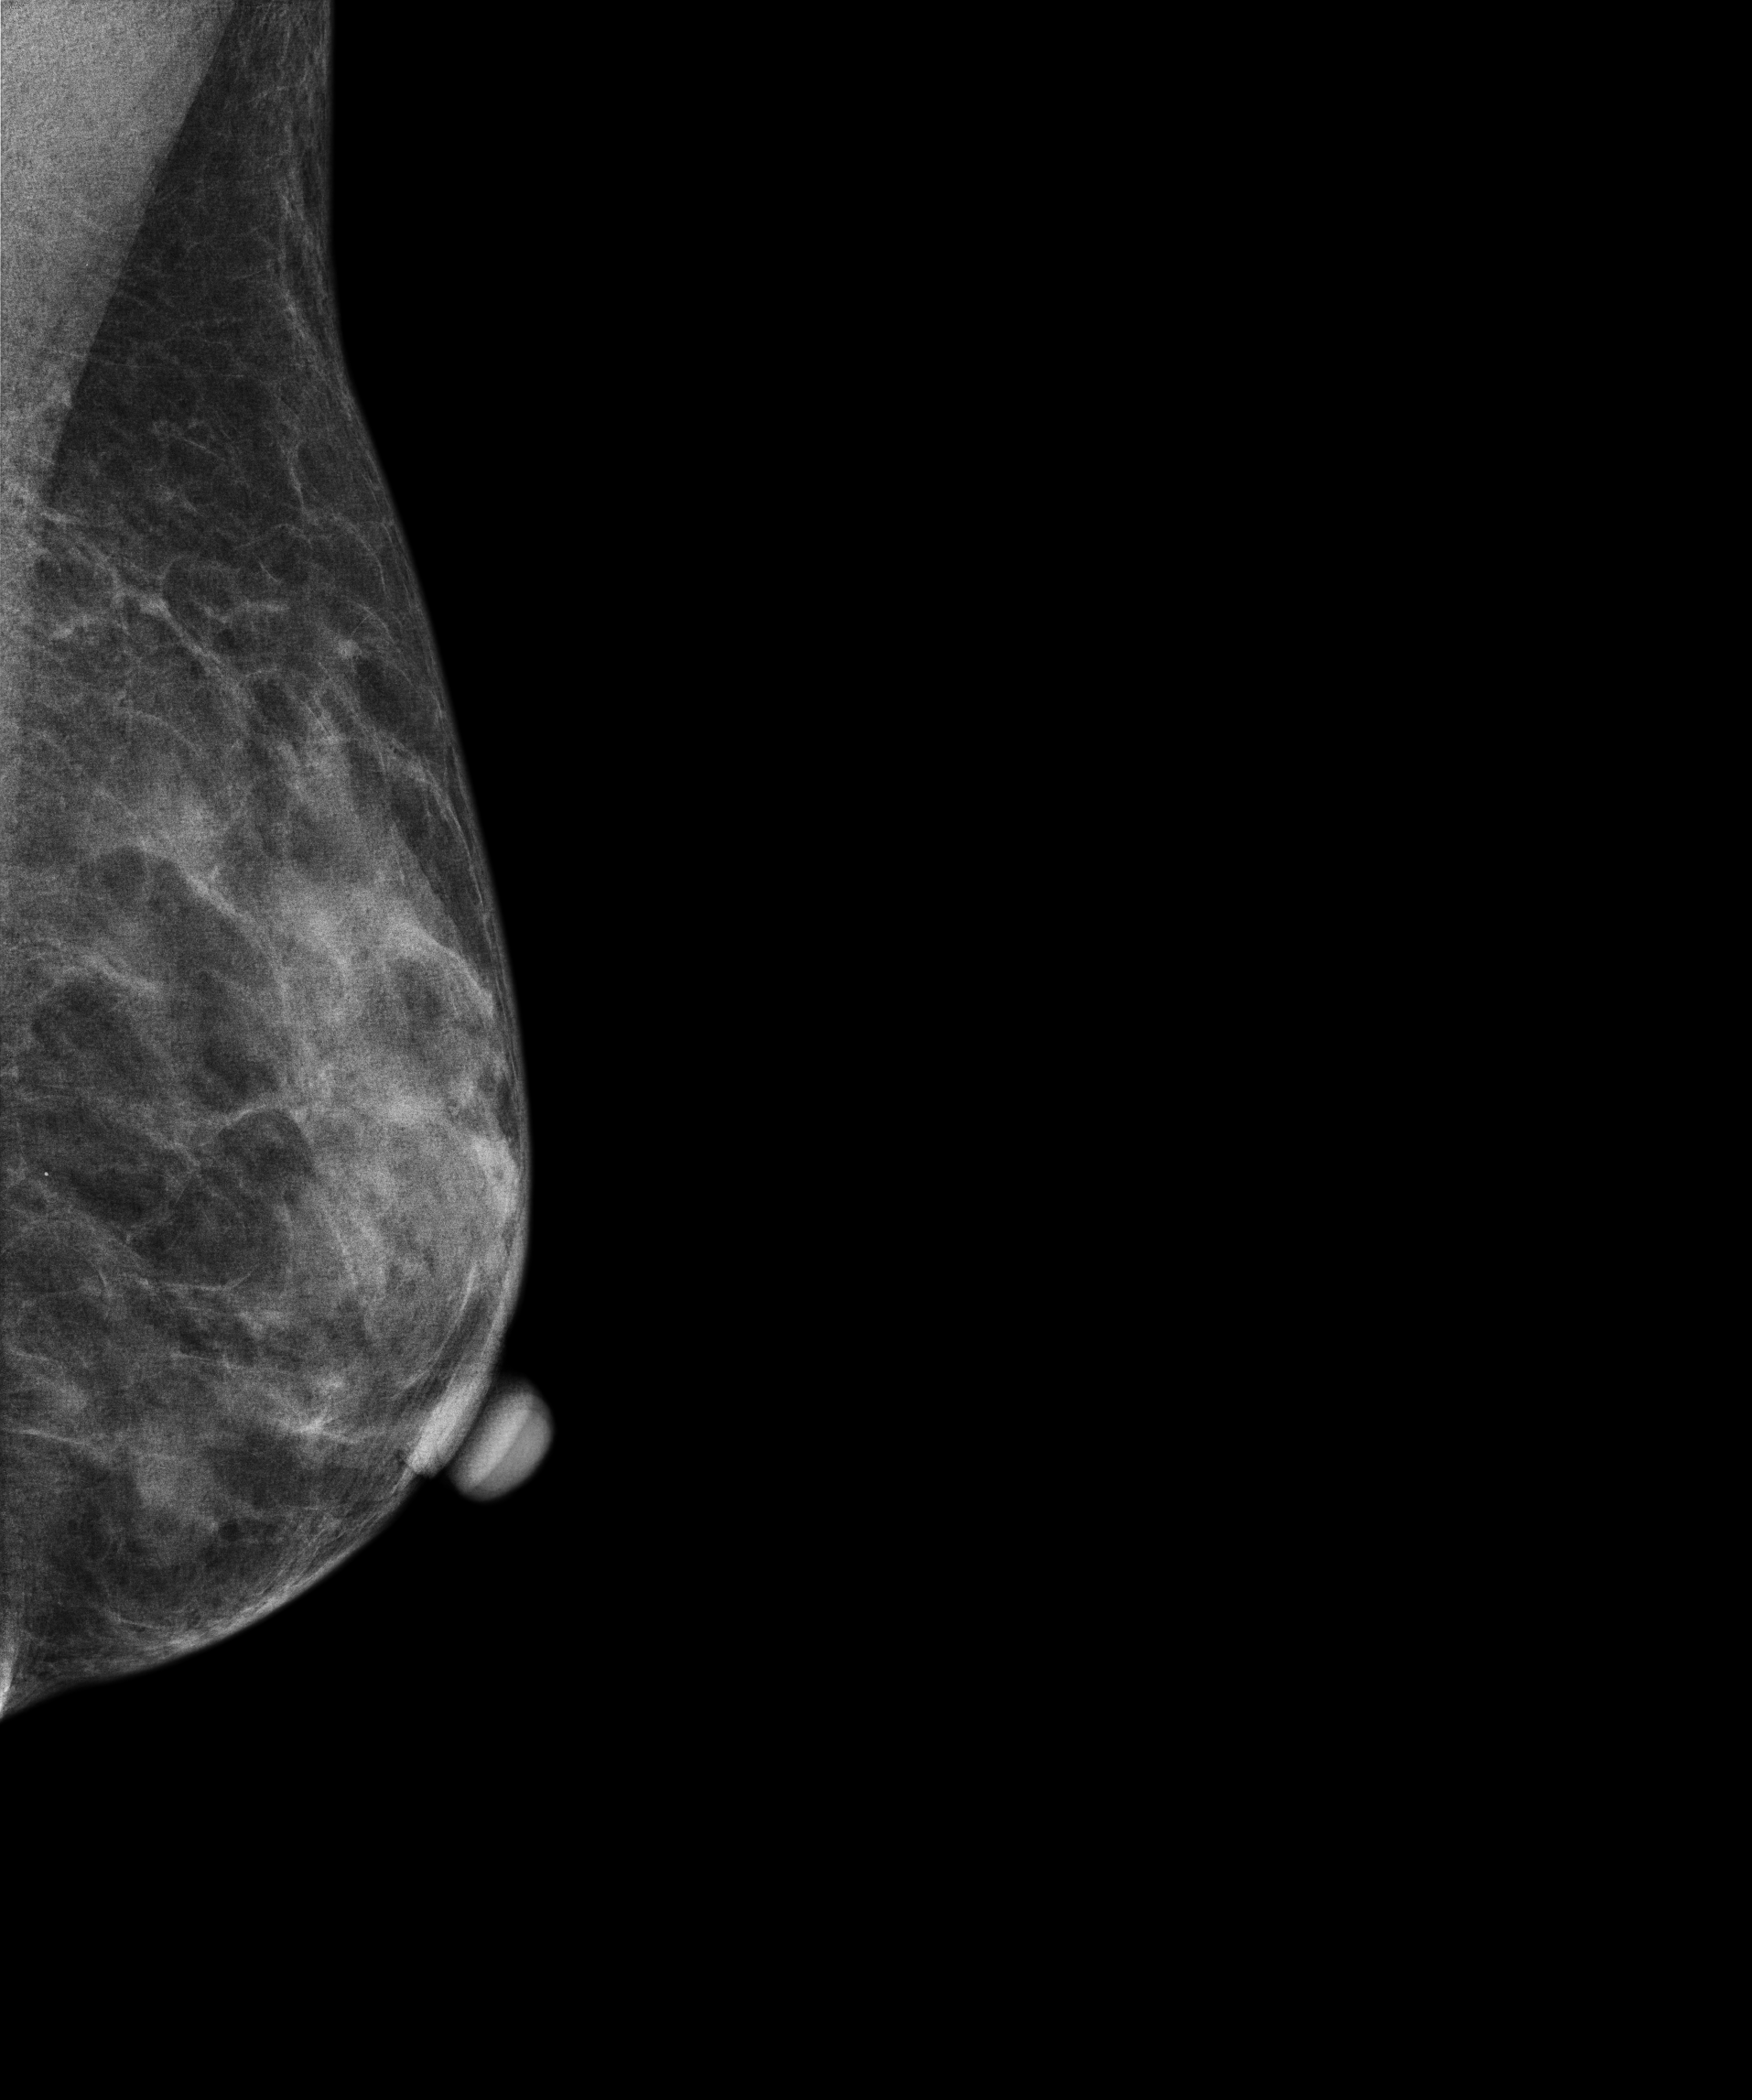
Mammogram, left breast, MLO view. 63-year-old patient.
Contralateral breast — no documented abnormality on this side.